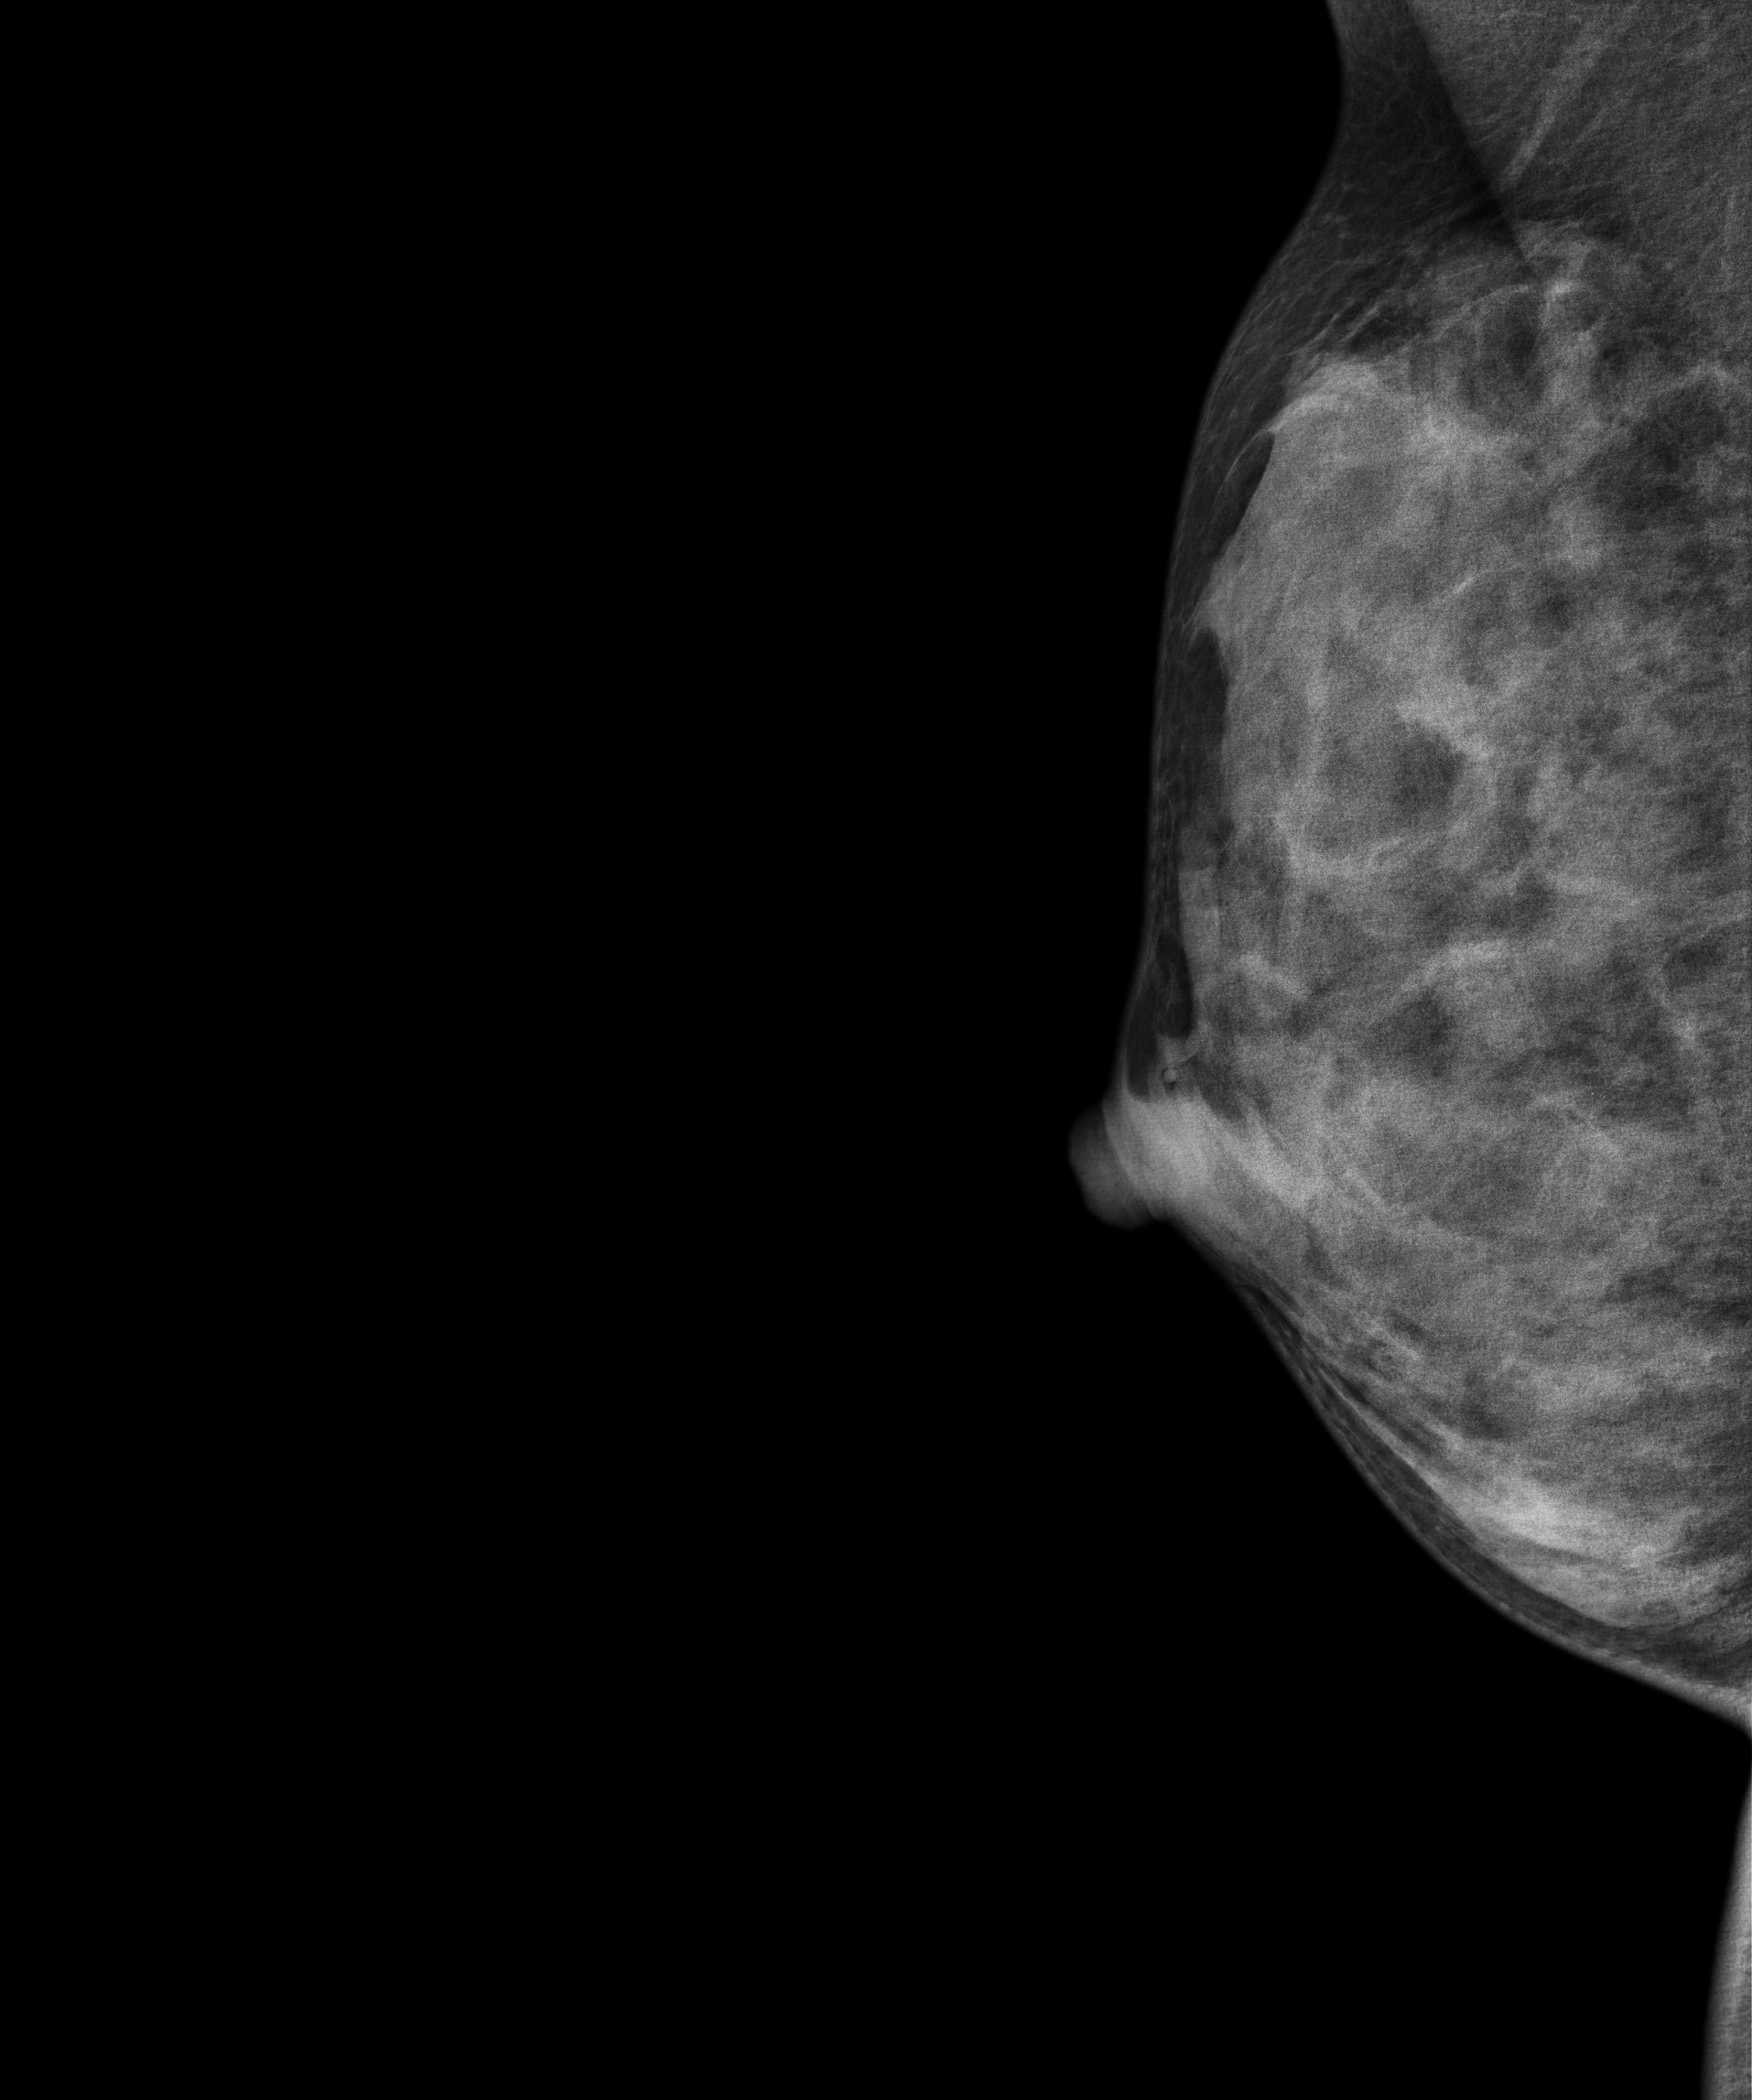
Right-breast mammogram, MLO. 26-year-old patient.
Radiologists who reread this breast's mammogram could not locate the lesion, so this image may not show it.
This breast has a mass and calcifications, biopsy-confirmed benign.